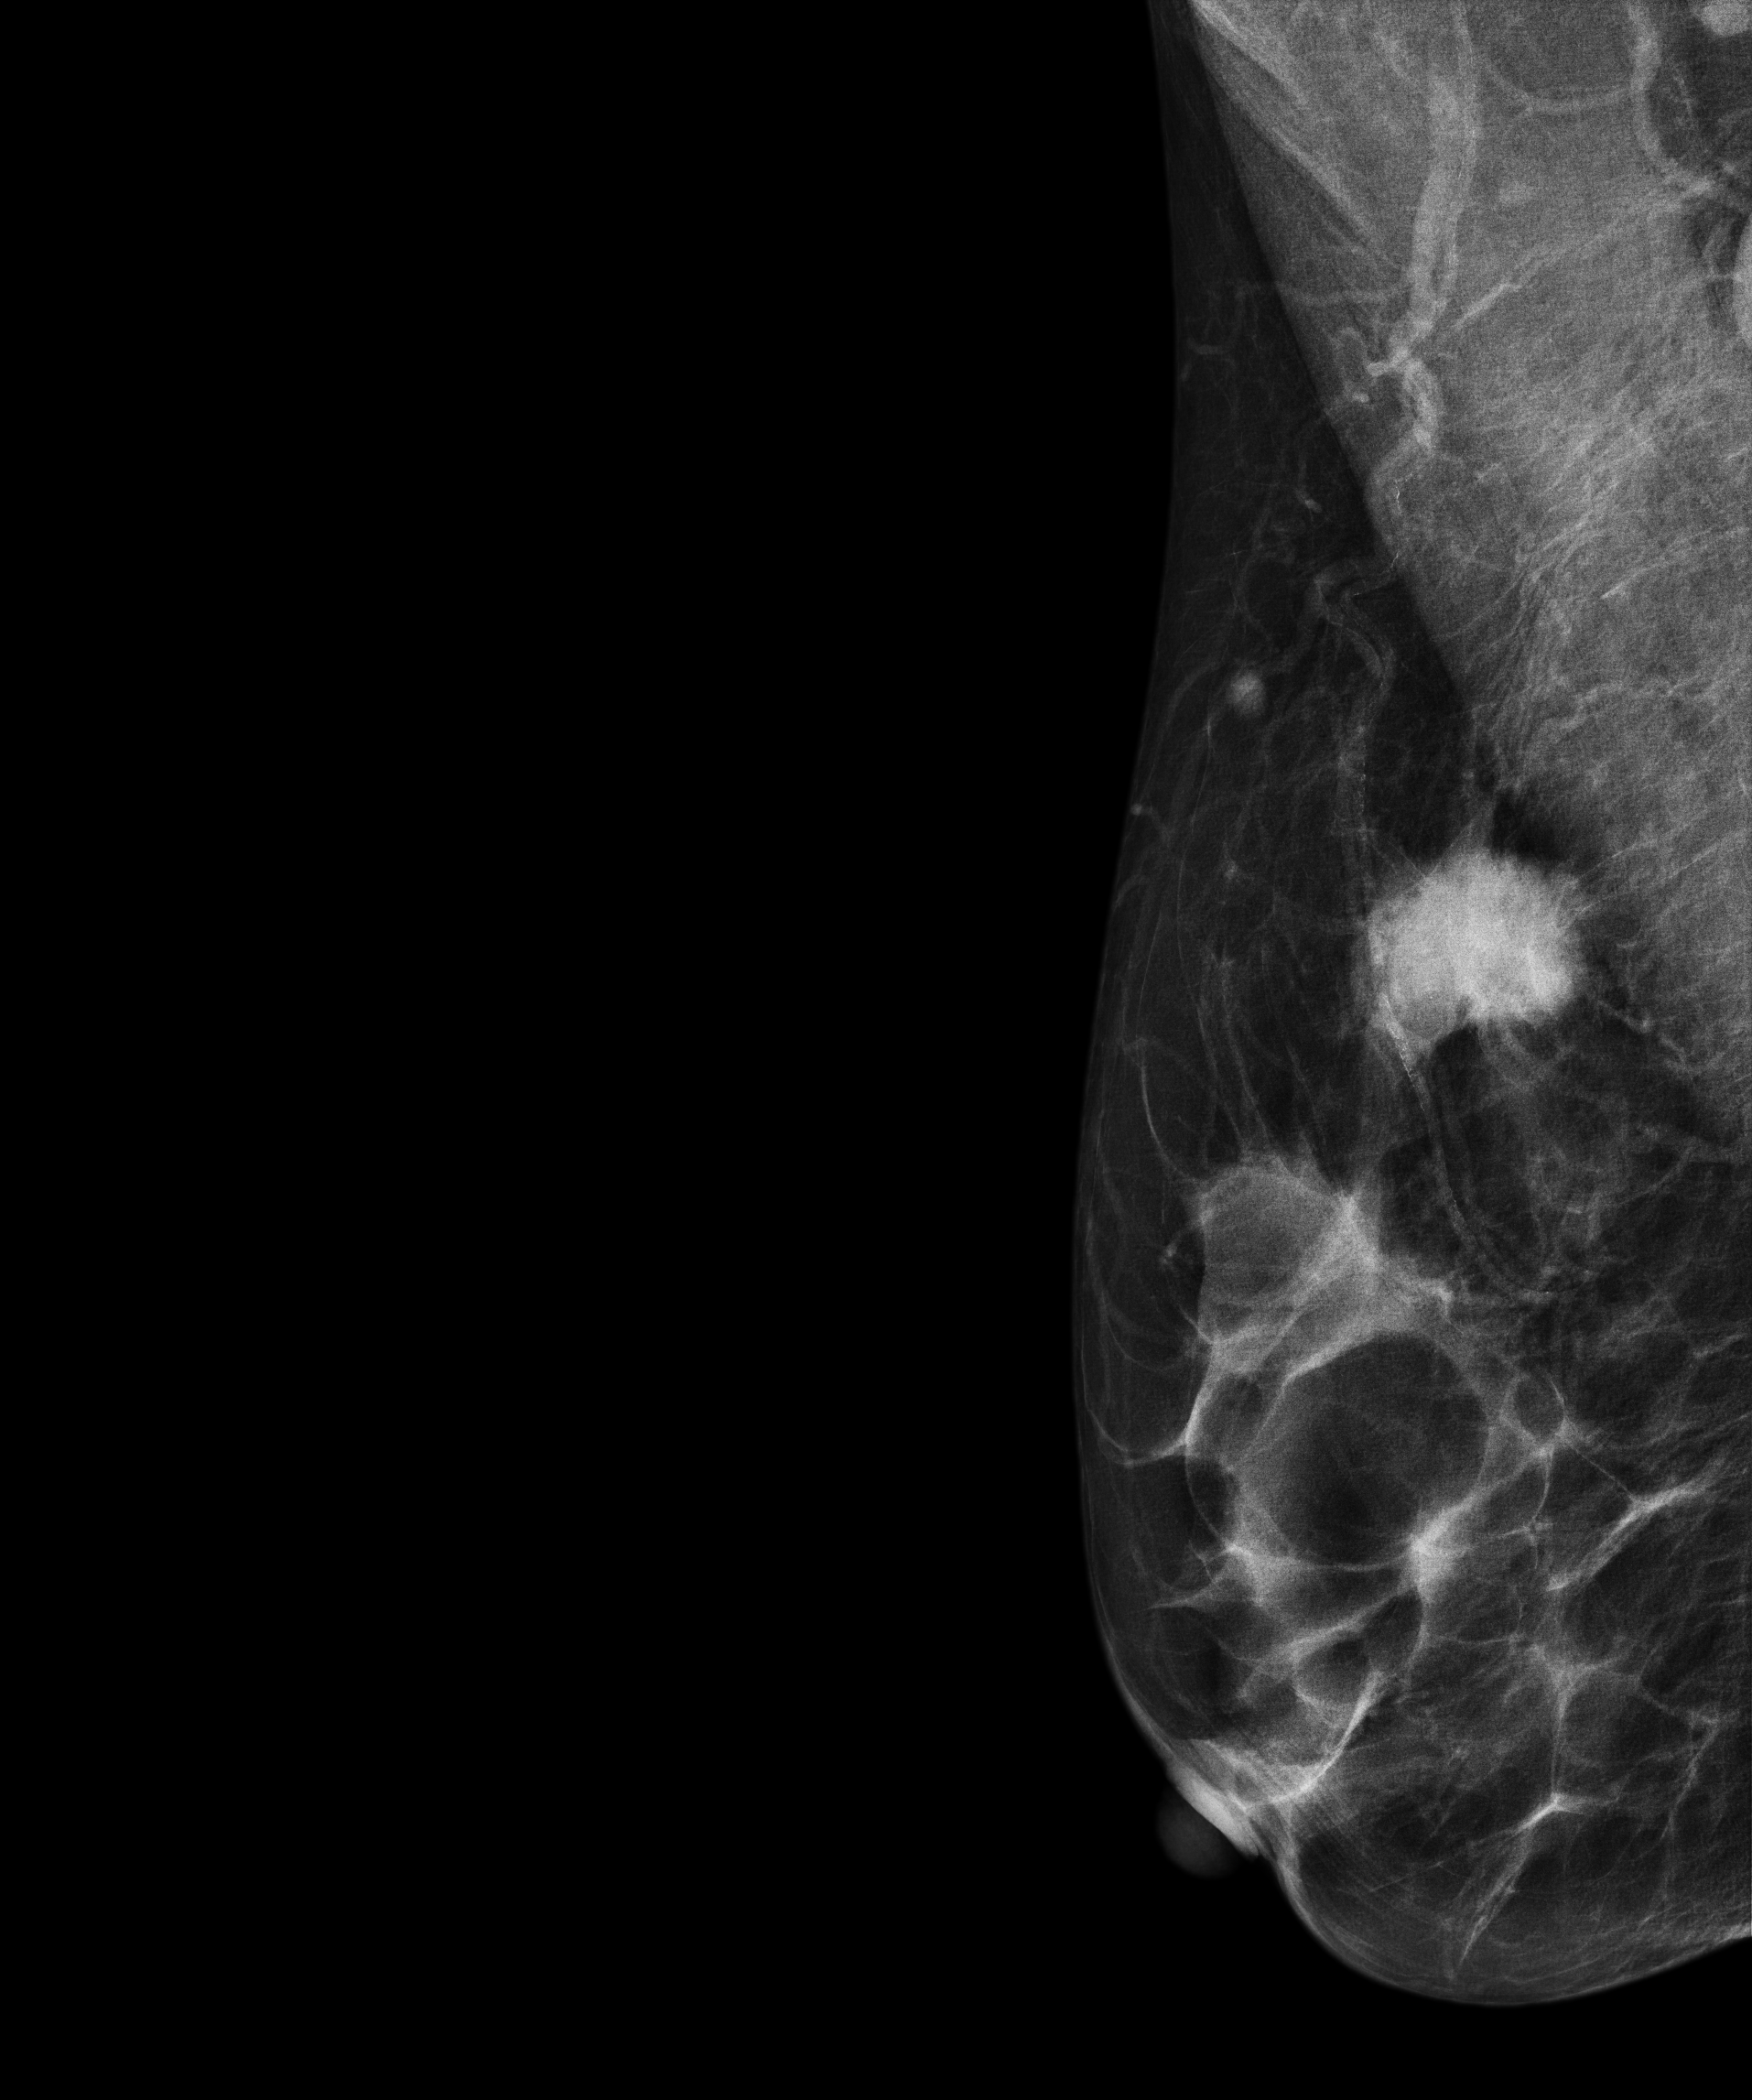
Mammogram, right breast, MLO view. 58-year-old patient.
This breast has a mass, biopsy-confirmed malignant.